Right-breast mammogram, medio-lateral oblique. Patient age 35.
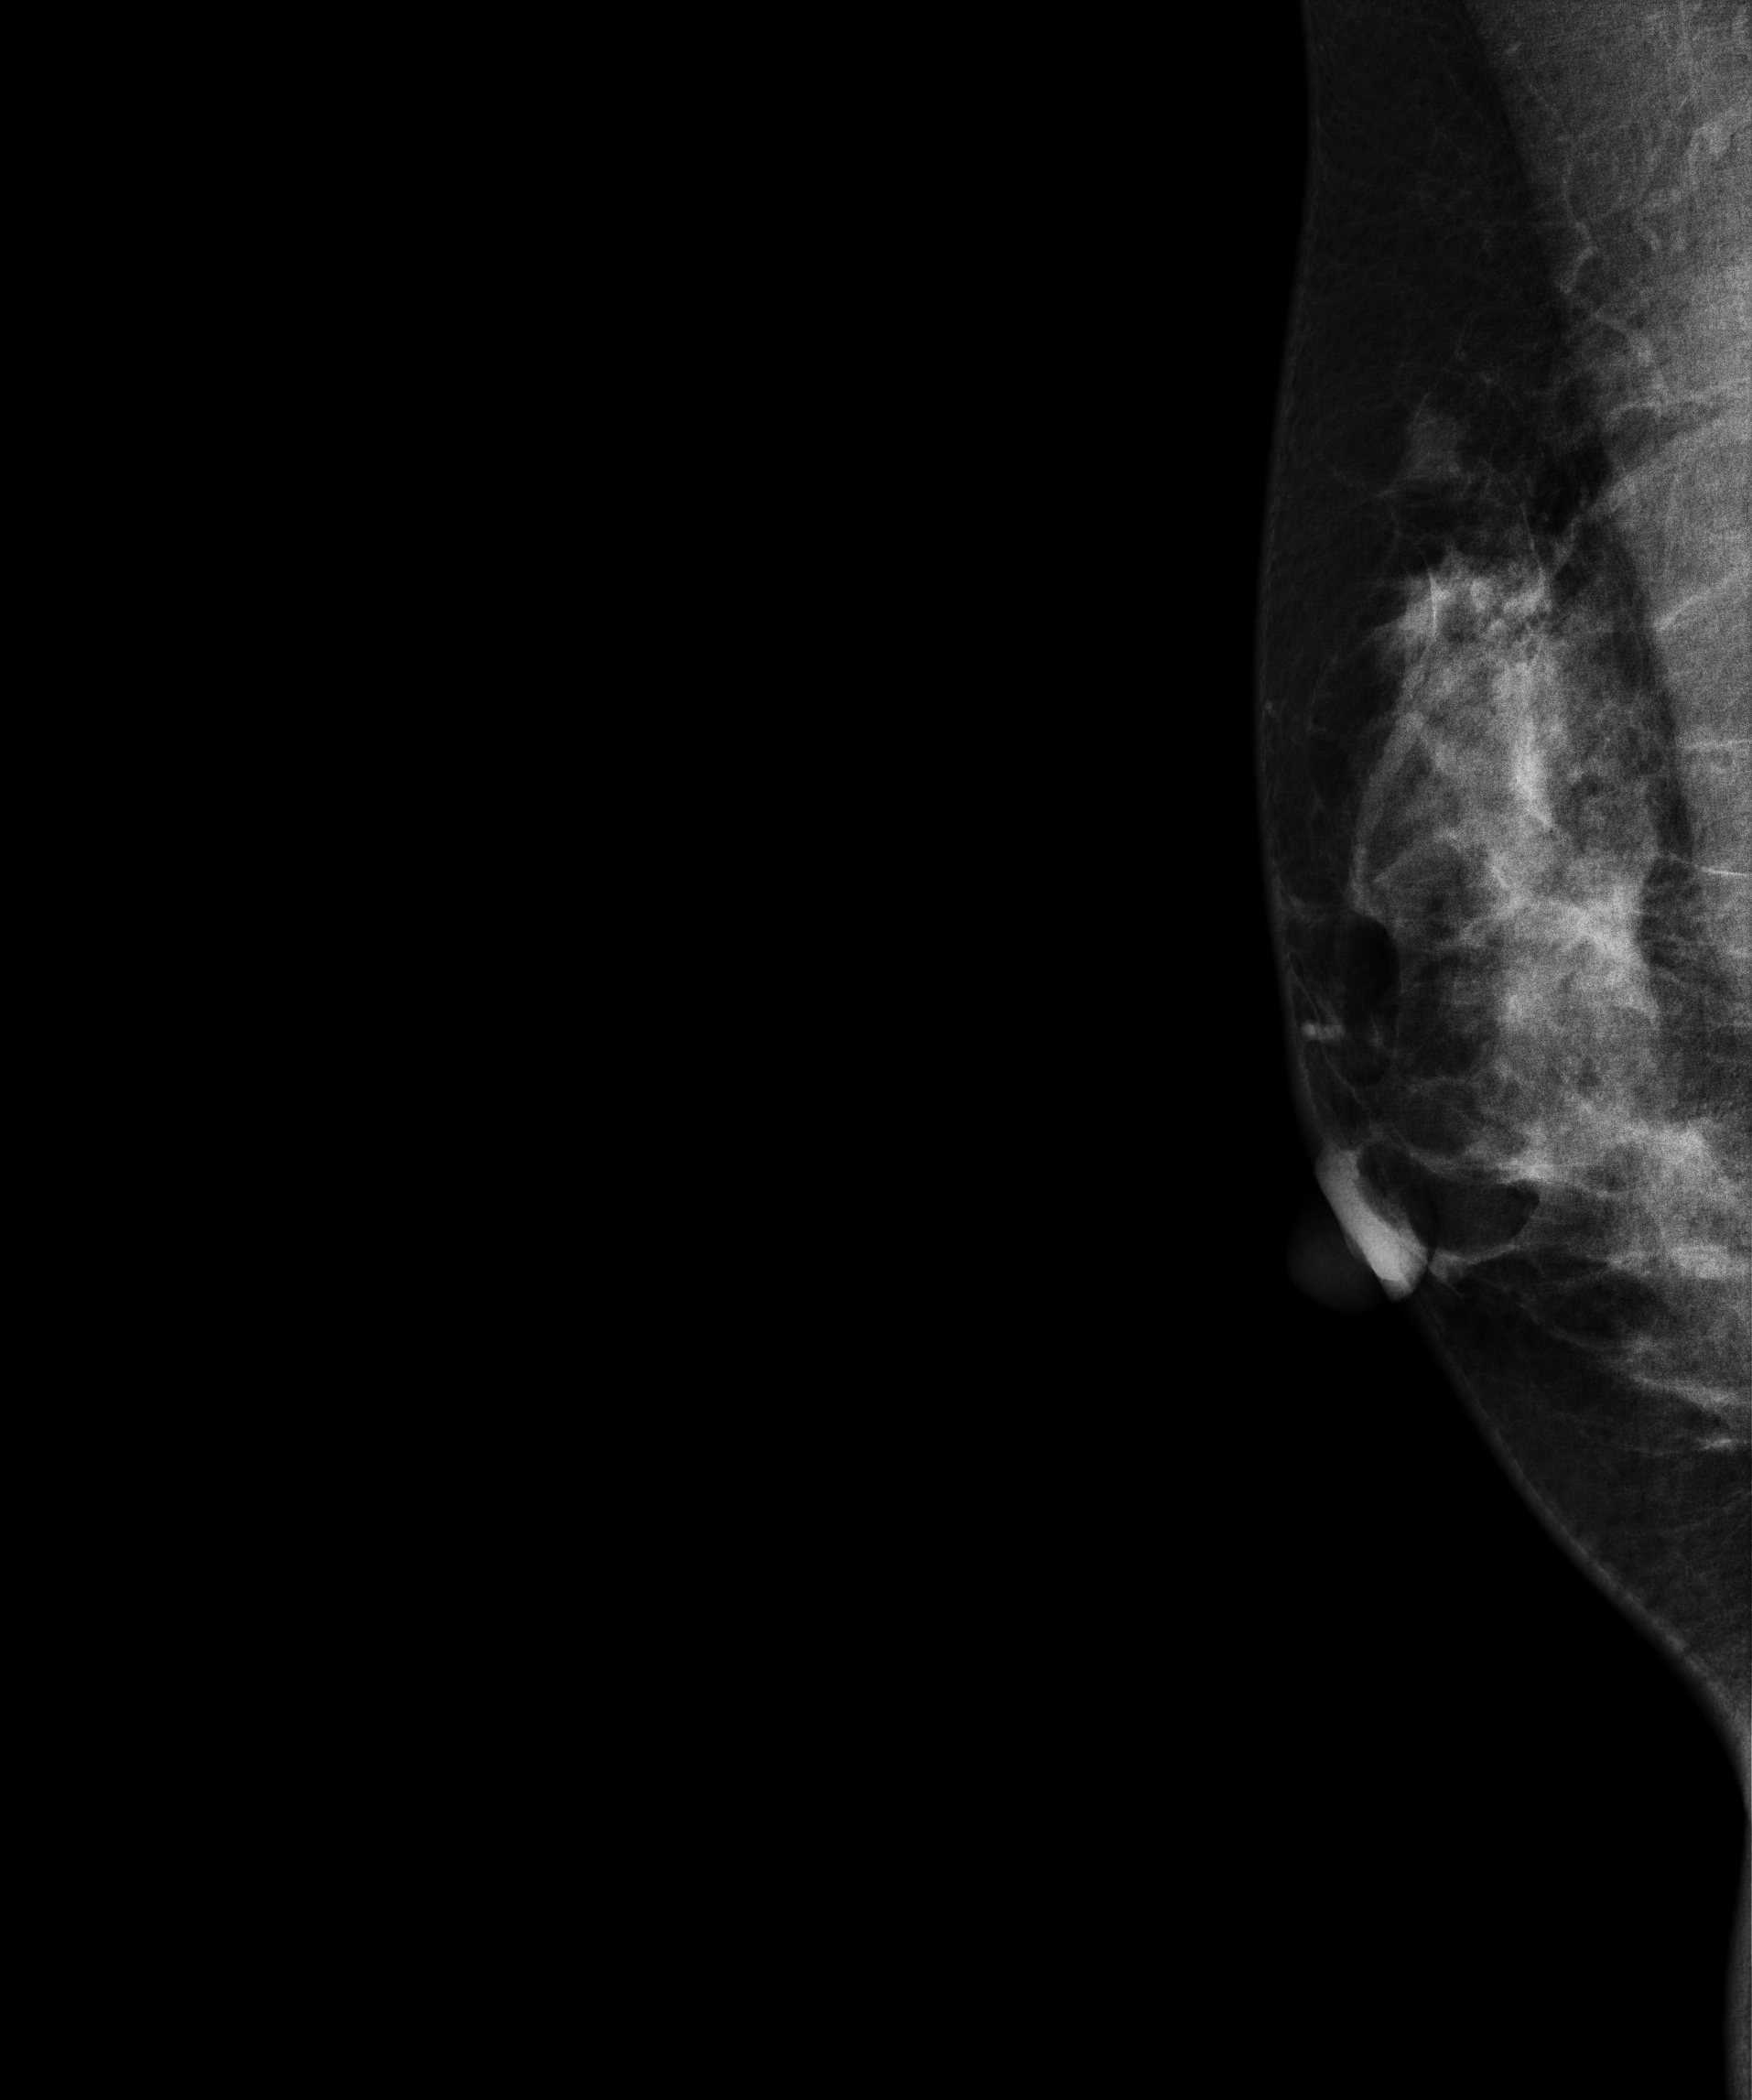
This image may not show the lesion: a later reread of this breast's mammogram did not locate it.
This breast has a mass, pathology-confirmed malignant. Molecular subtype: luminal A.